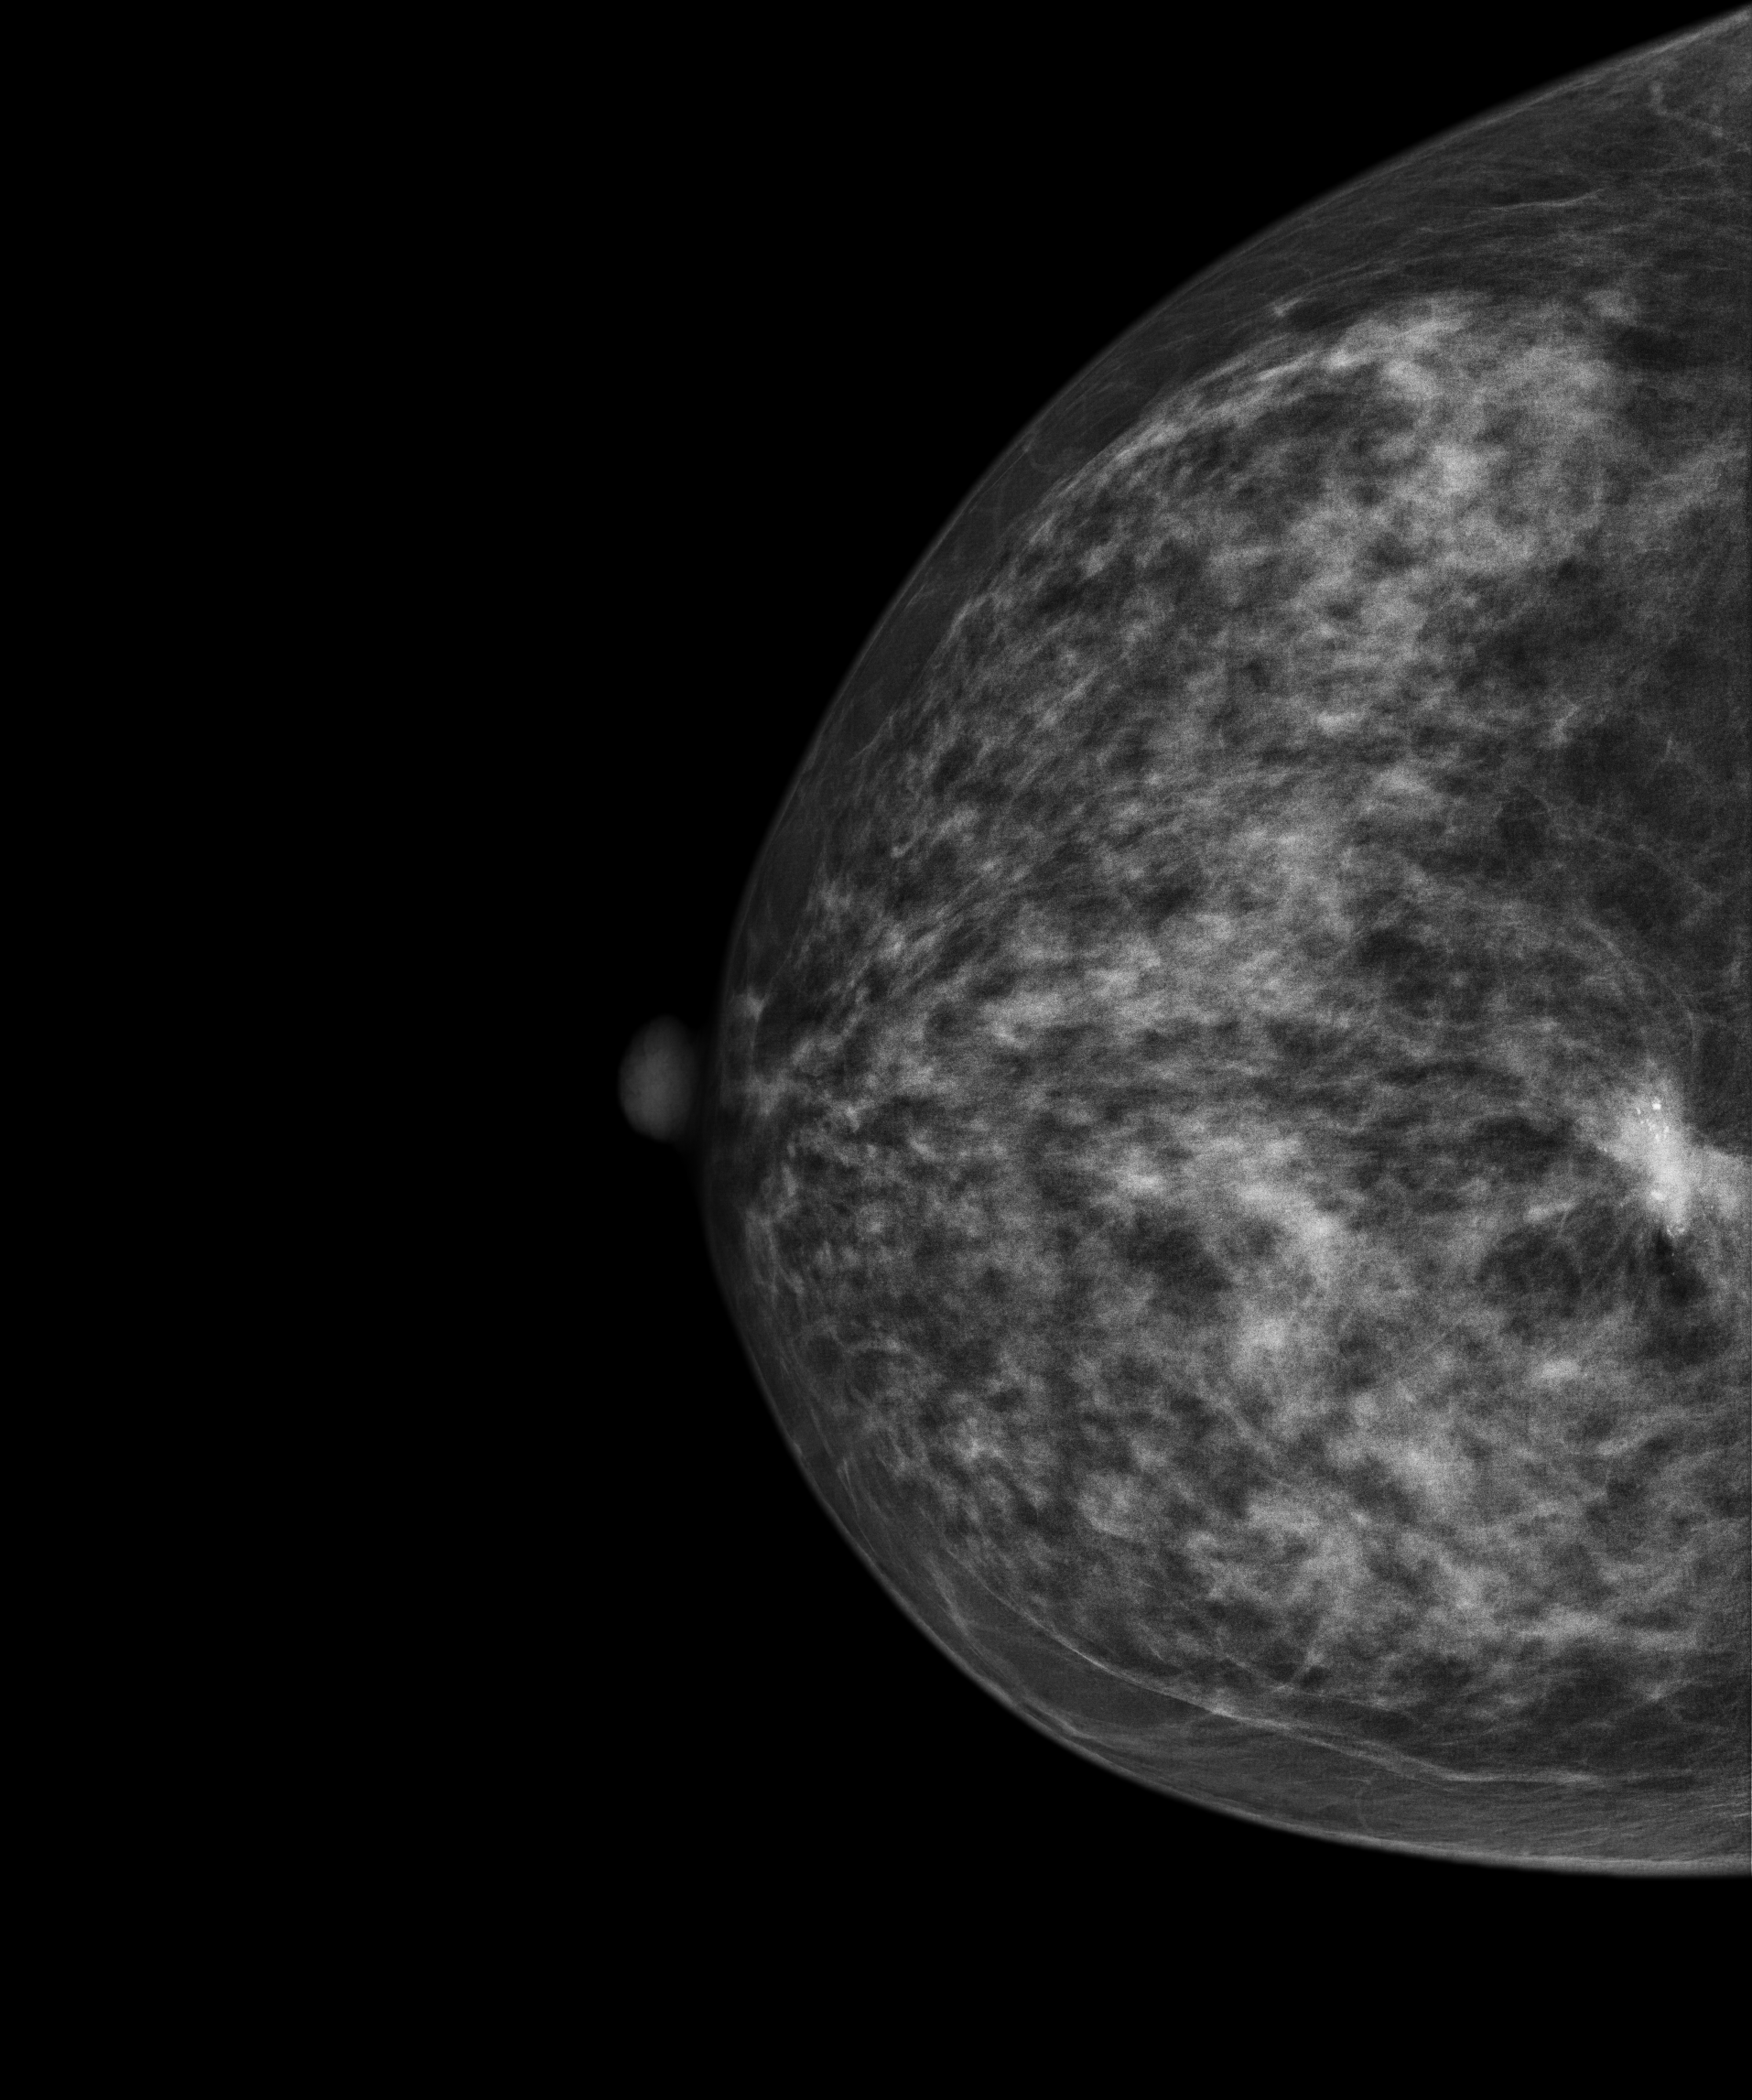
Mammogram — right cranio-caudal. 50 y/o patient.
This breast has a mass and calcifications, biopsy-proven malignant.